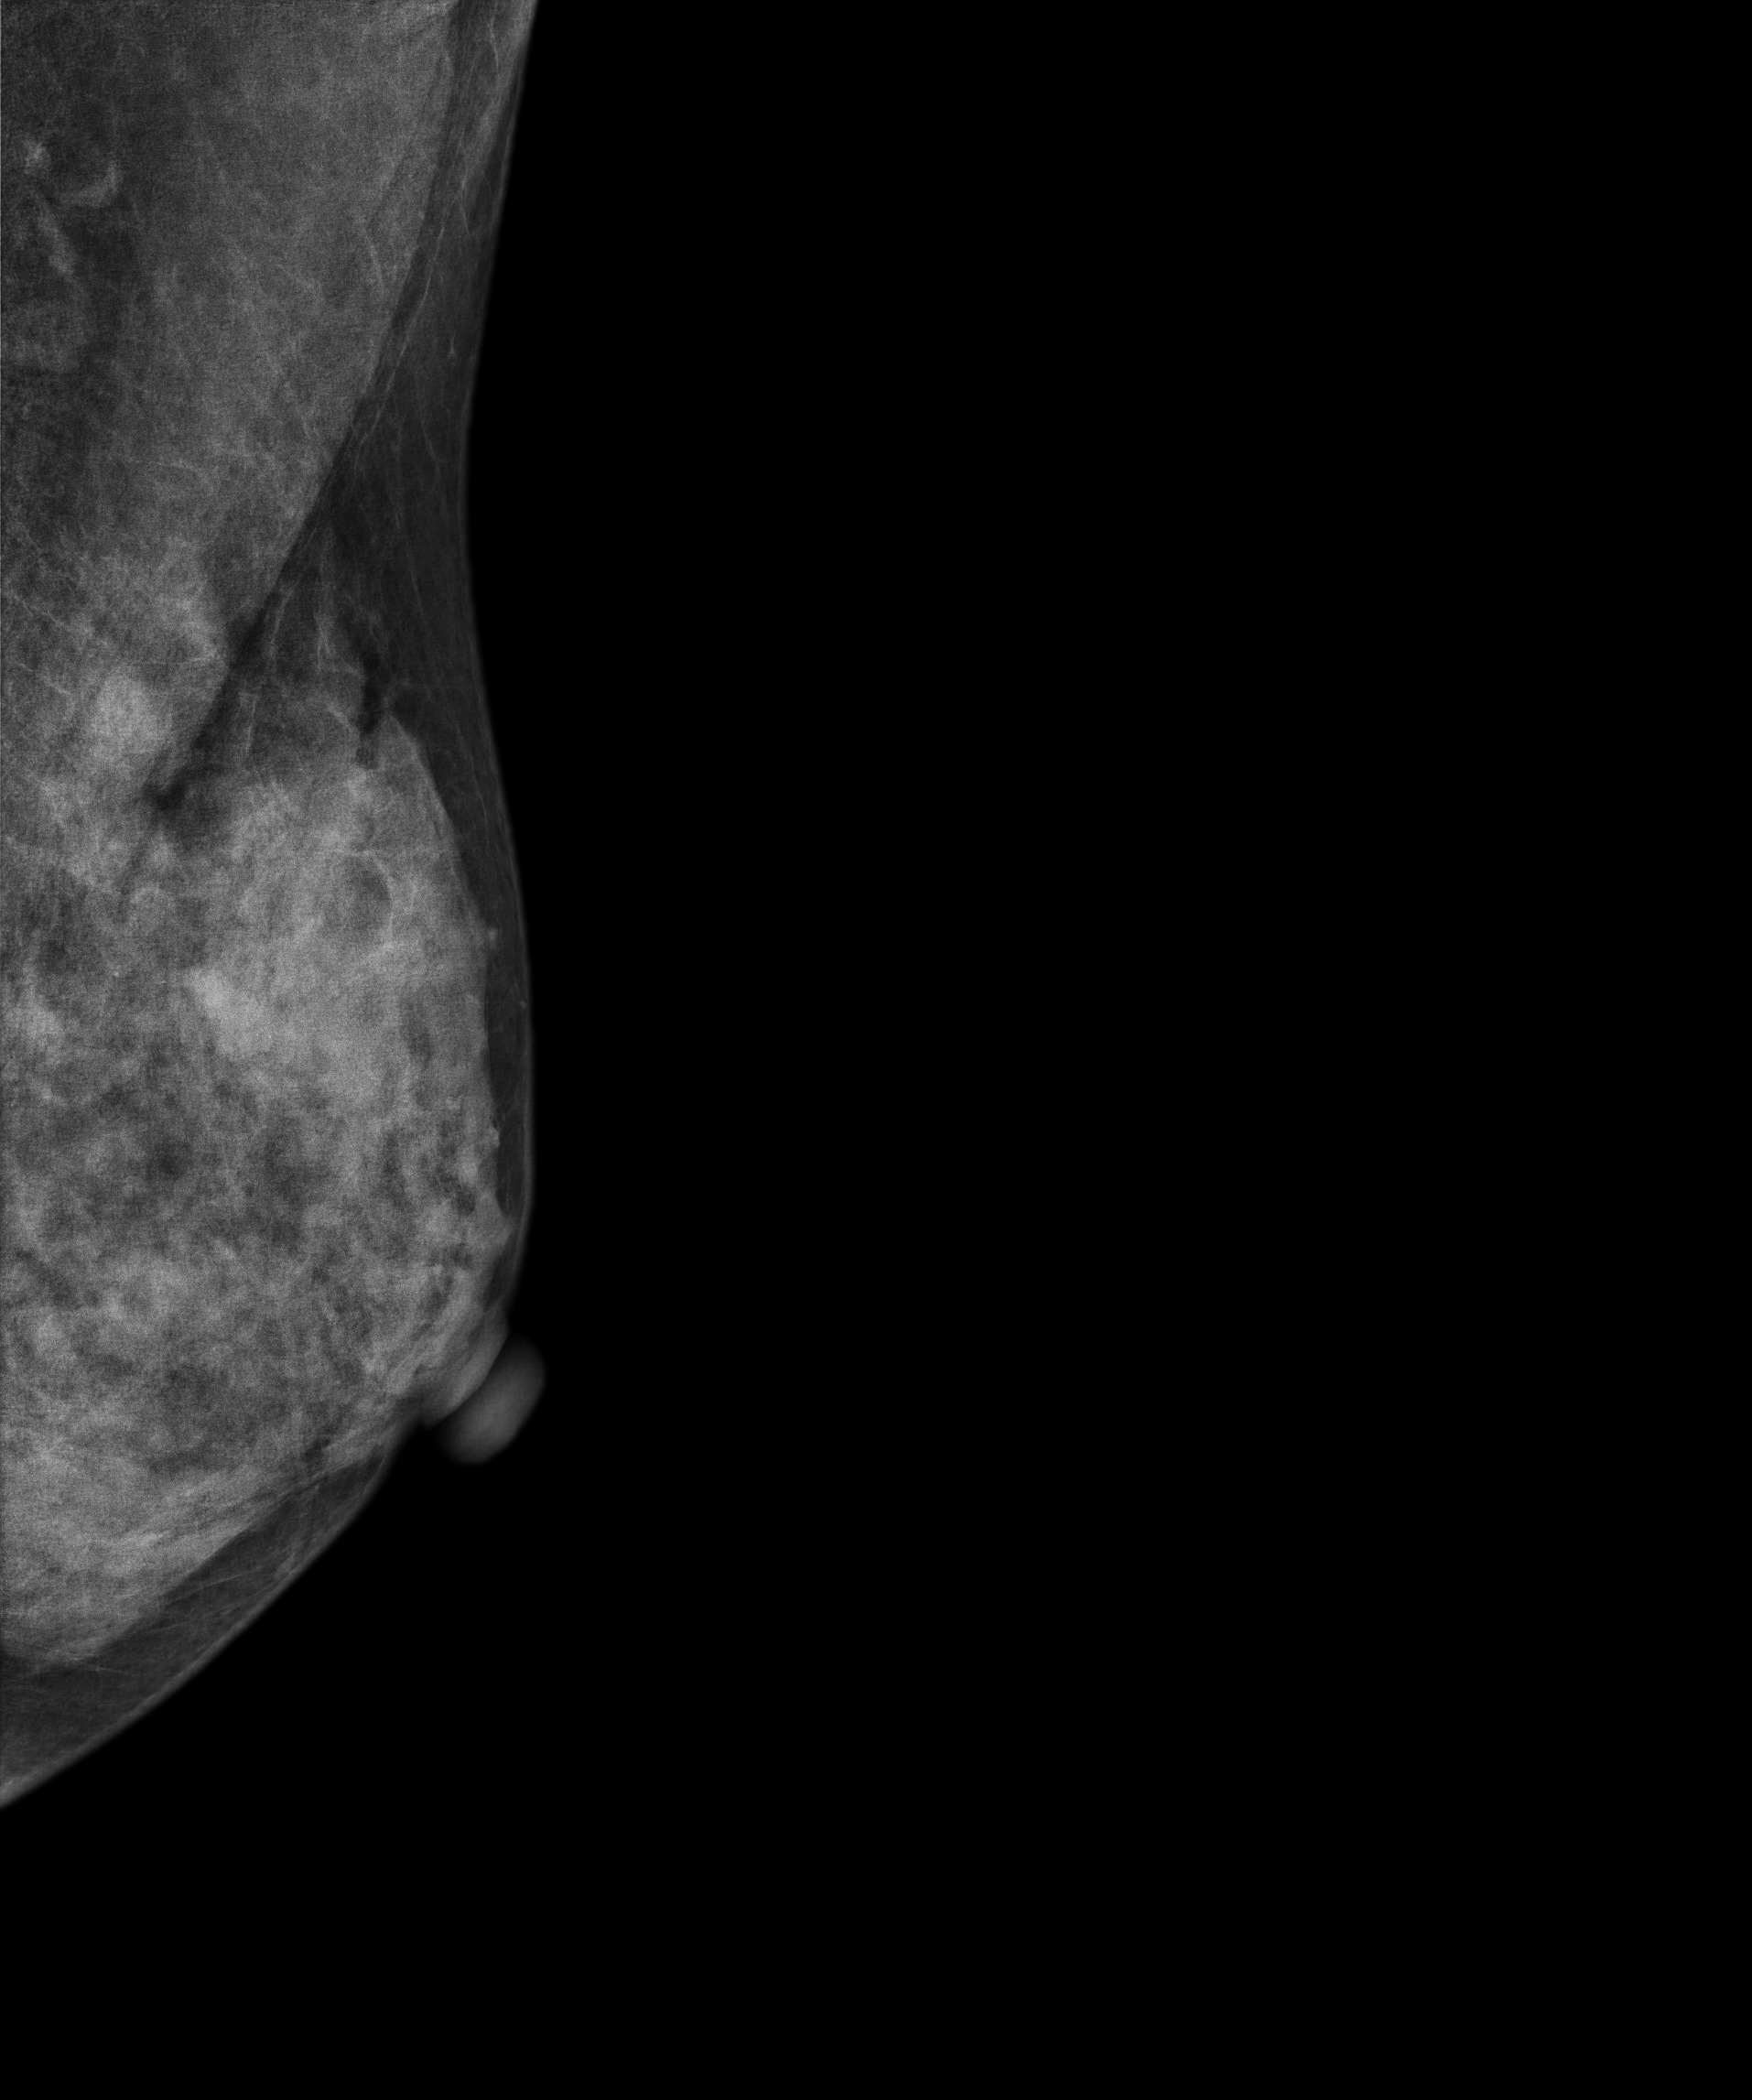
Medio-lateral oblique mammogram of the left breast. 47-year-old patient.
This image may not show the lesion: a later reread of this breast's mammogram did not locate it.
This breast has a mass and calcifications, histologically confirmed malignant. Molecular subtype: luminal A.